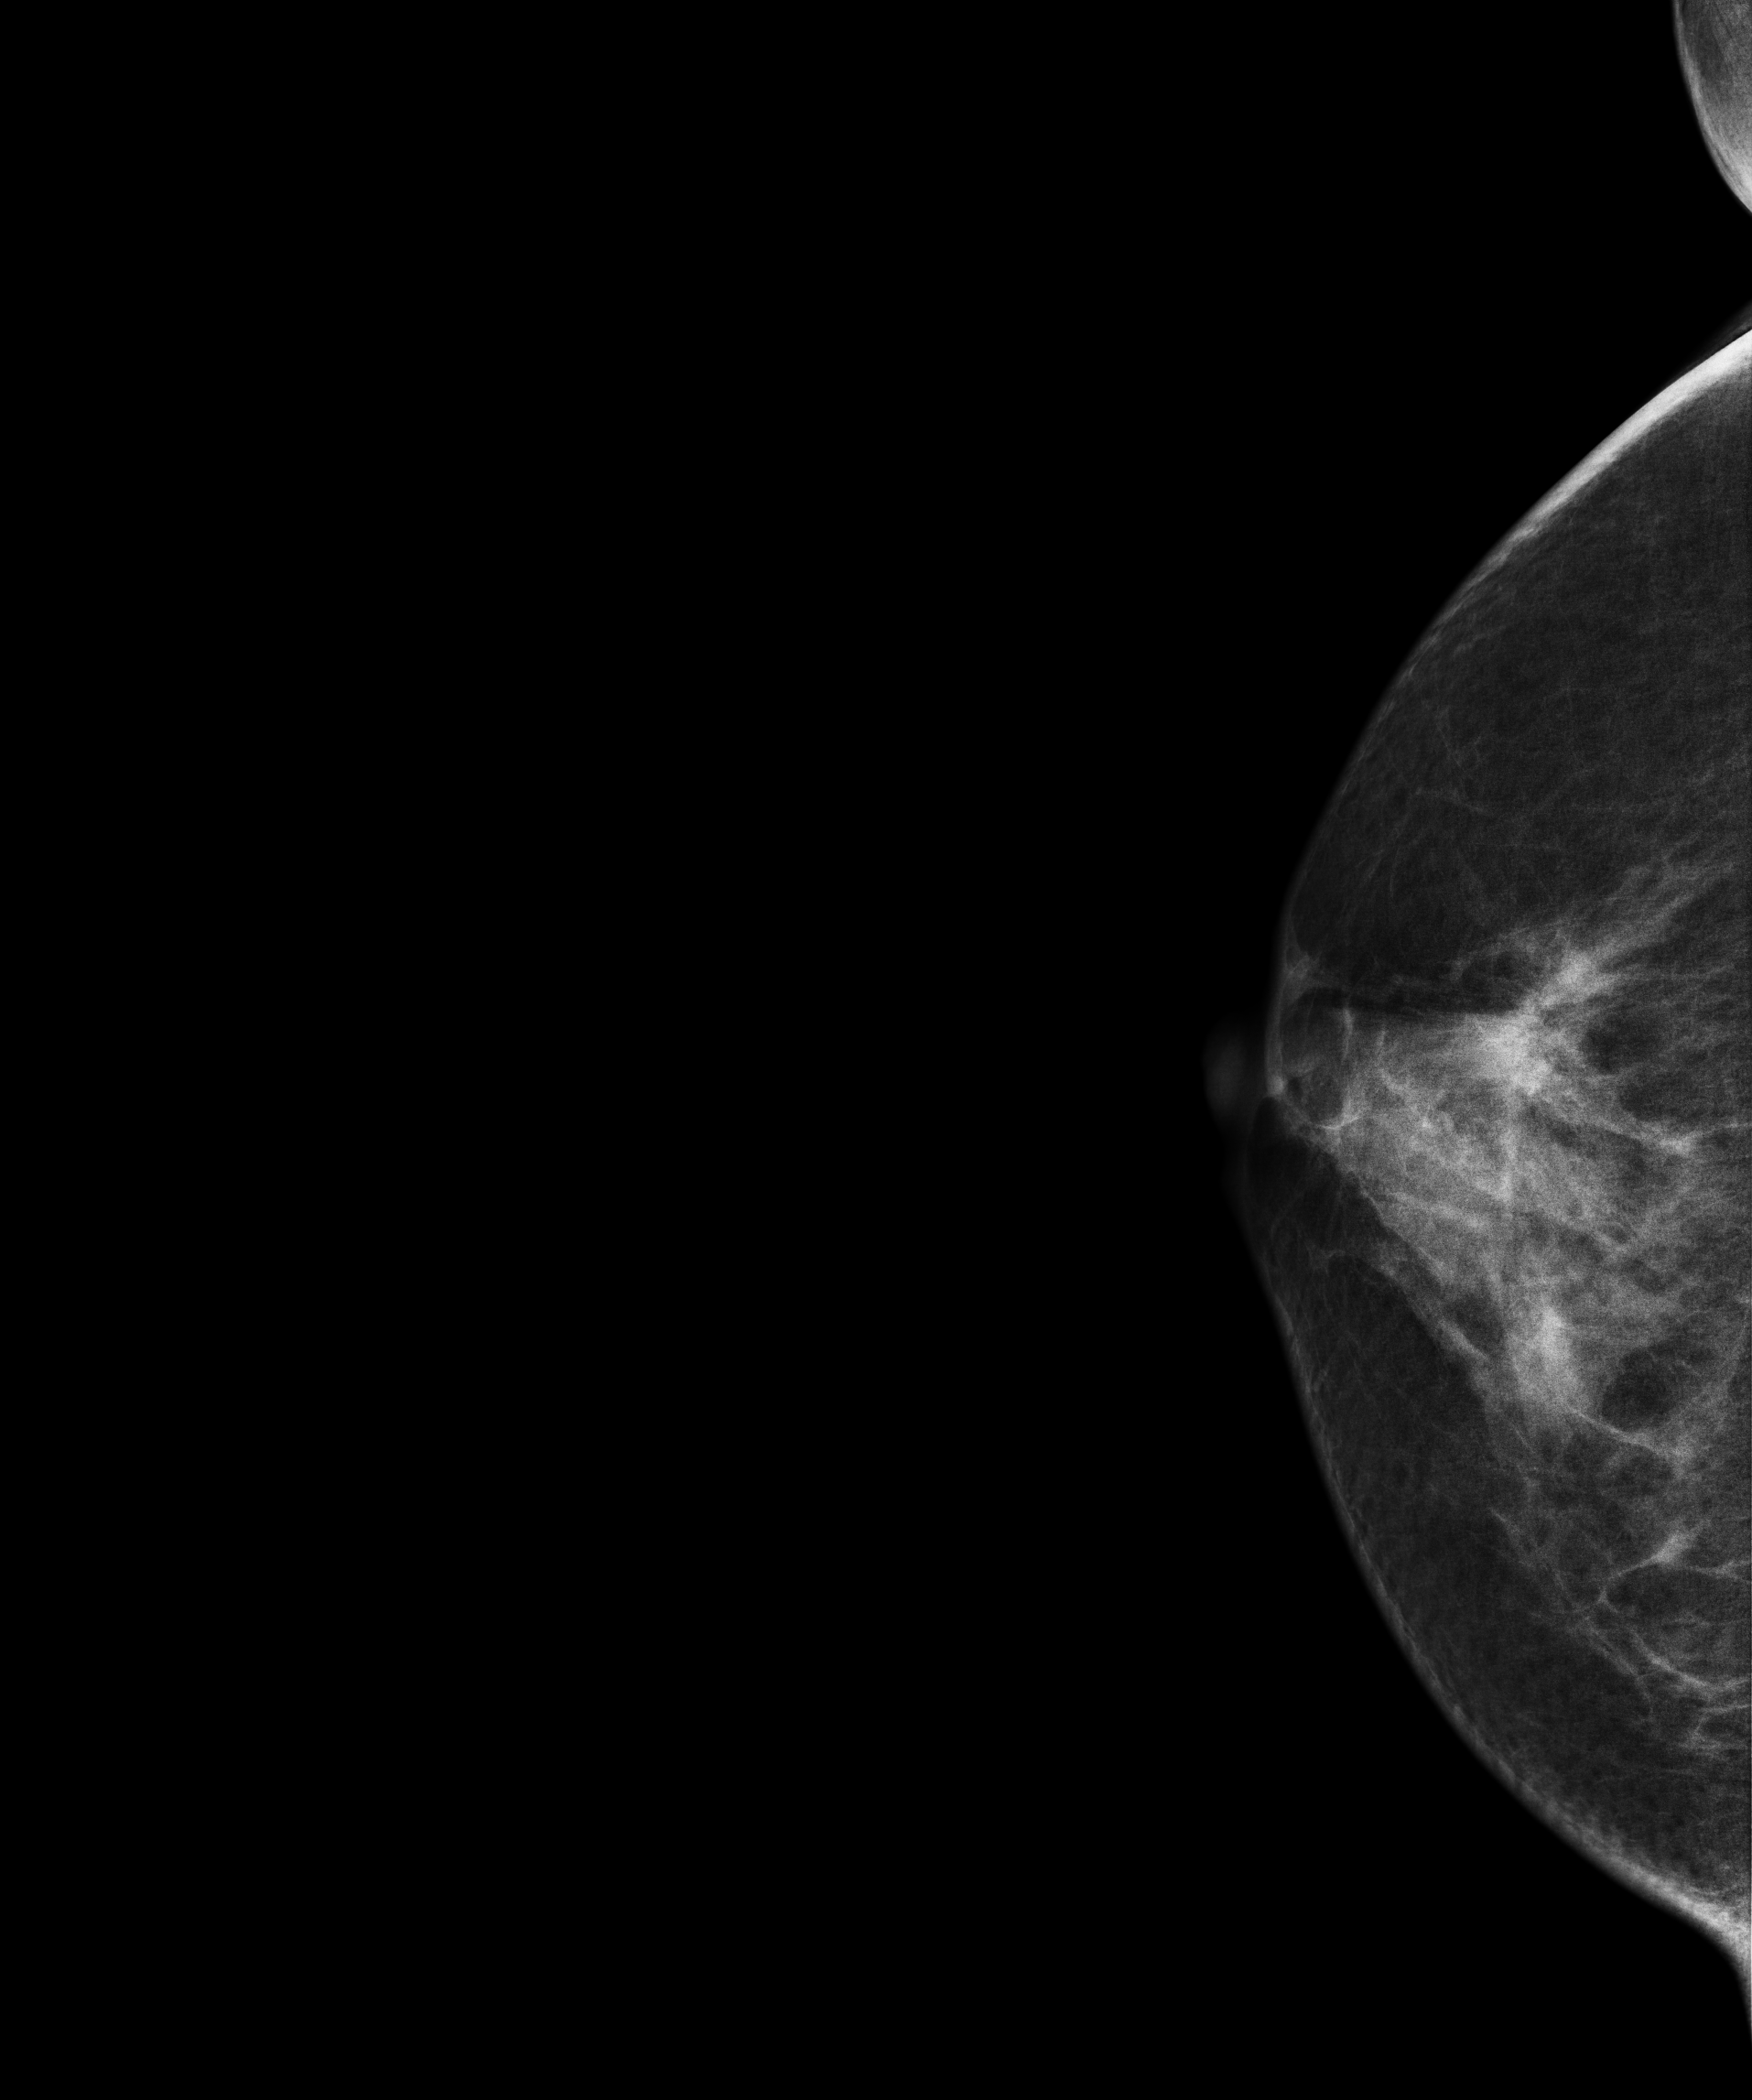
CC mammogram of the right breast. 36 y/o patient.
This breast has a mass, pathology-confirmed benign.